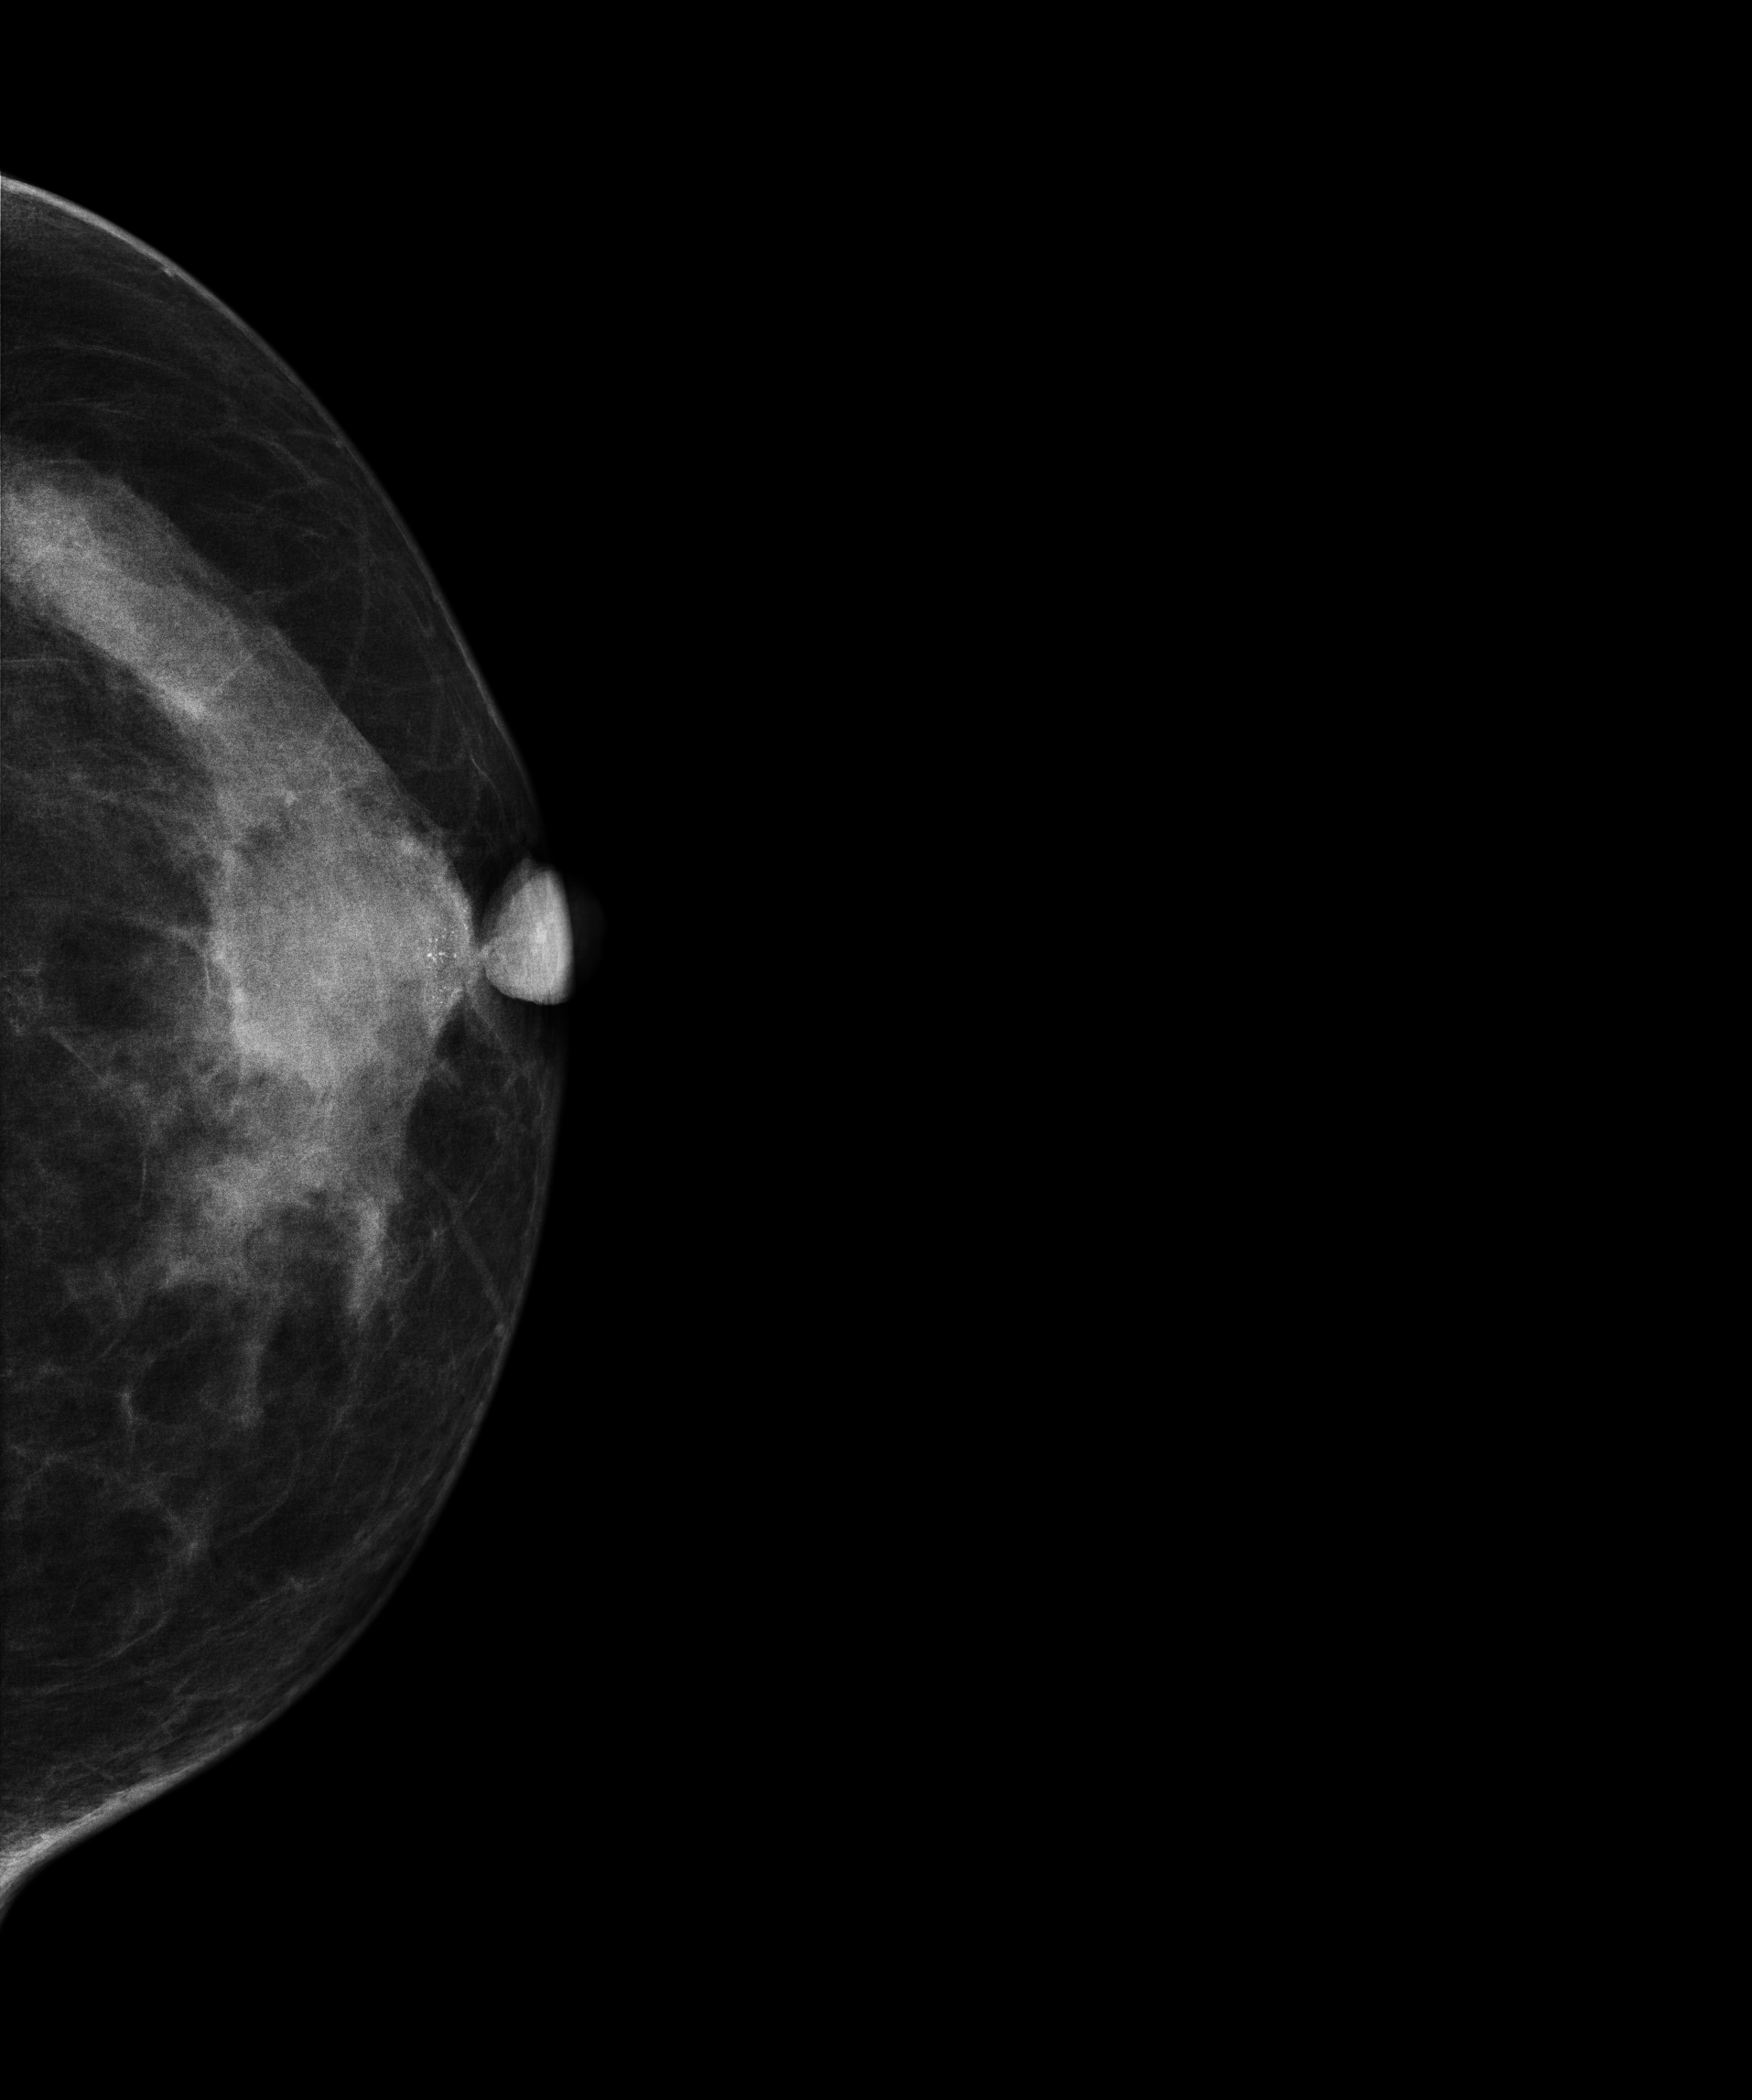
Mammogram, left breast, cranio-caudal view. Patient age 47.
This breast has calcifications, biopsy-confirmed malignant. Molecular subtype: luminal B.